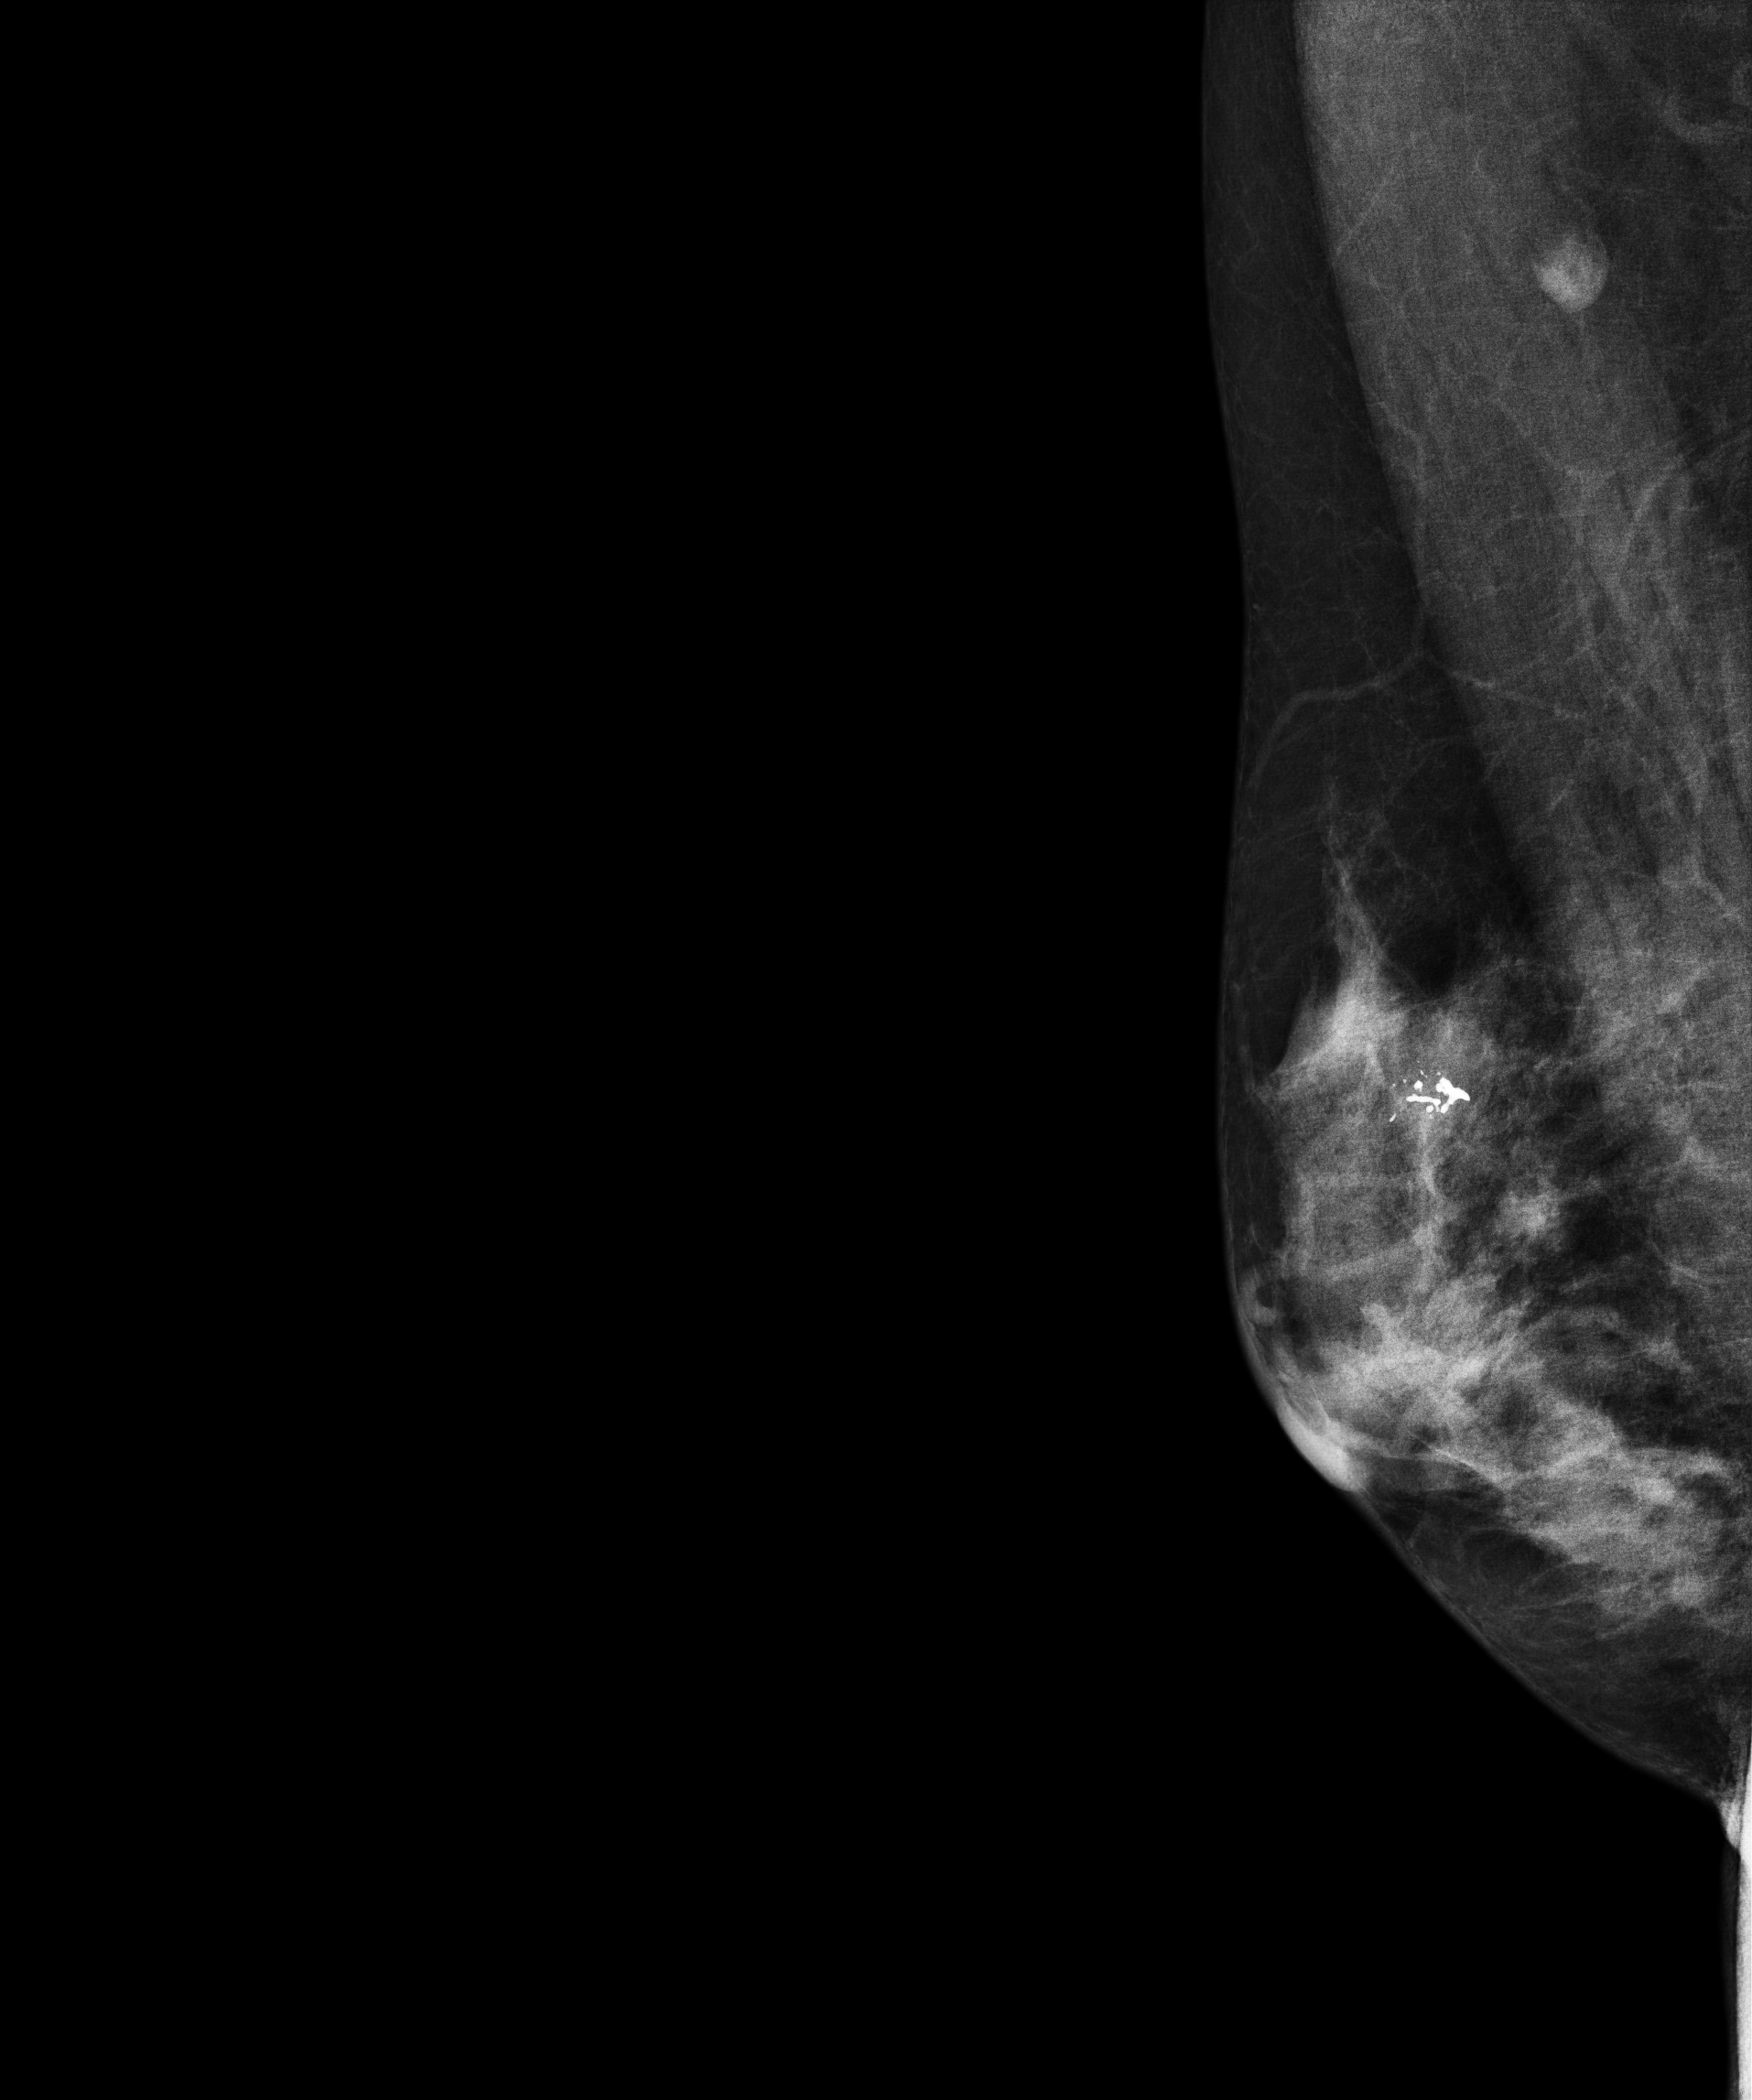
Right-breast mammogram, MLO. 40 y/o patient.
This breast has a mass and calcifications, biopsy-confirmed benign.